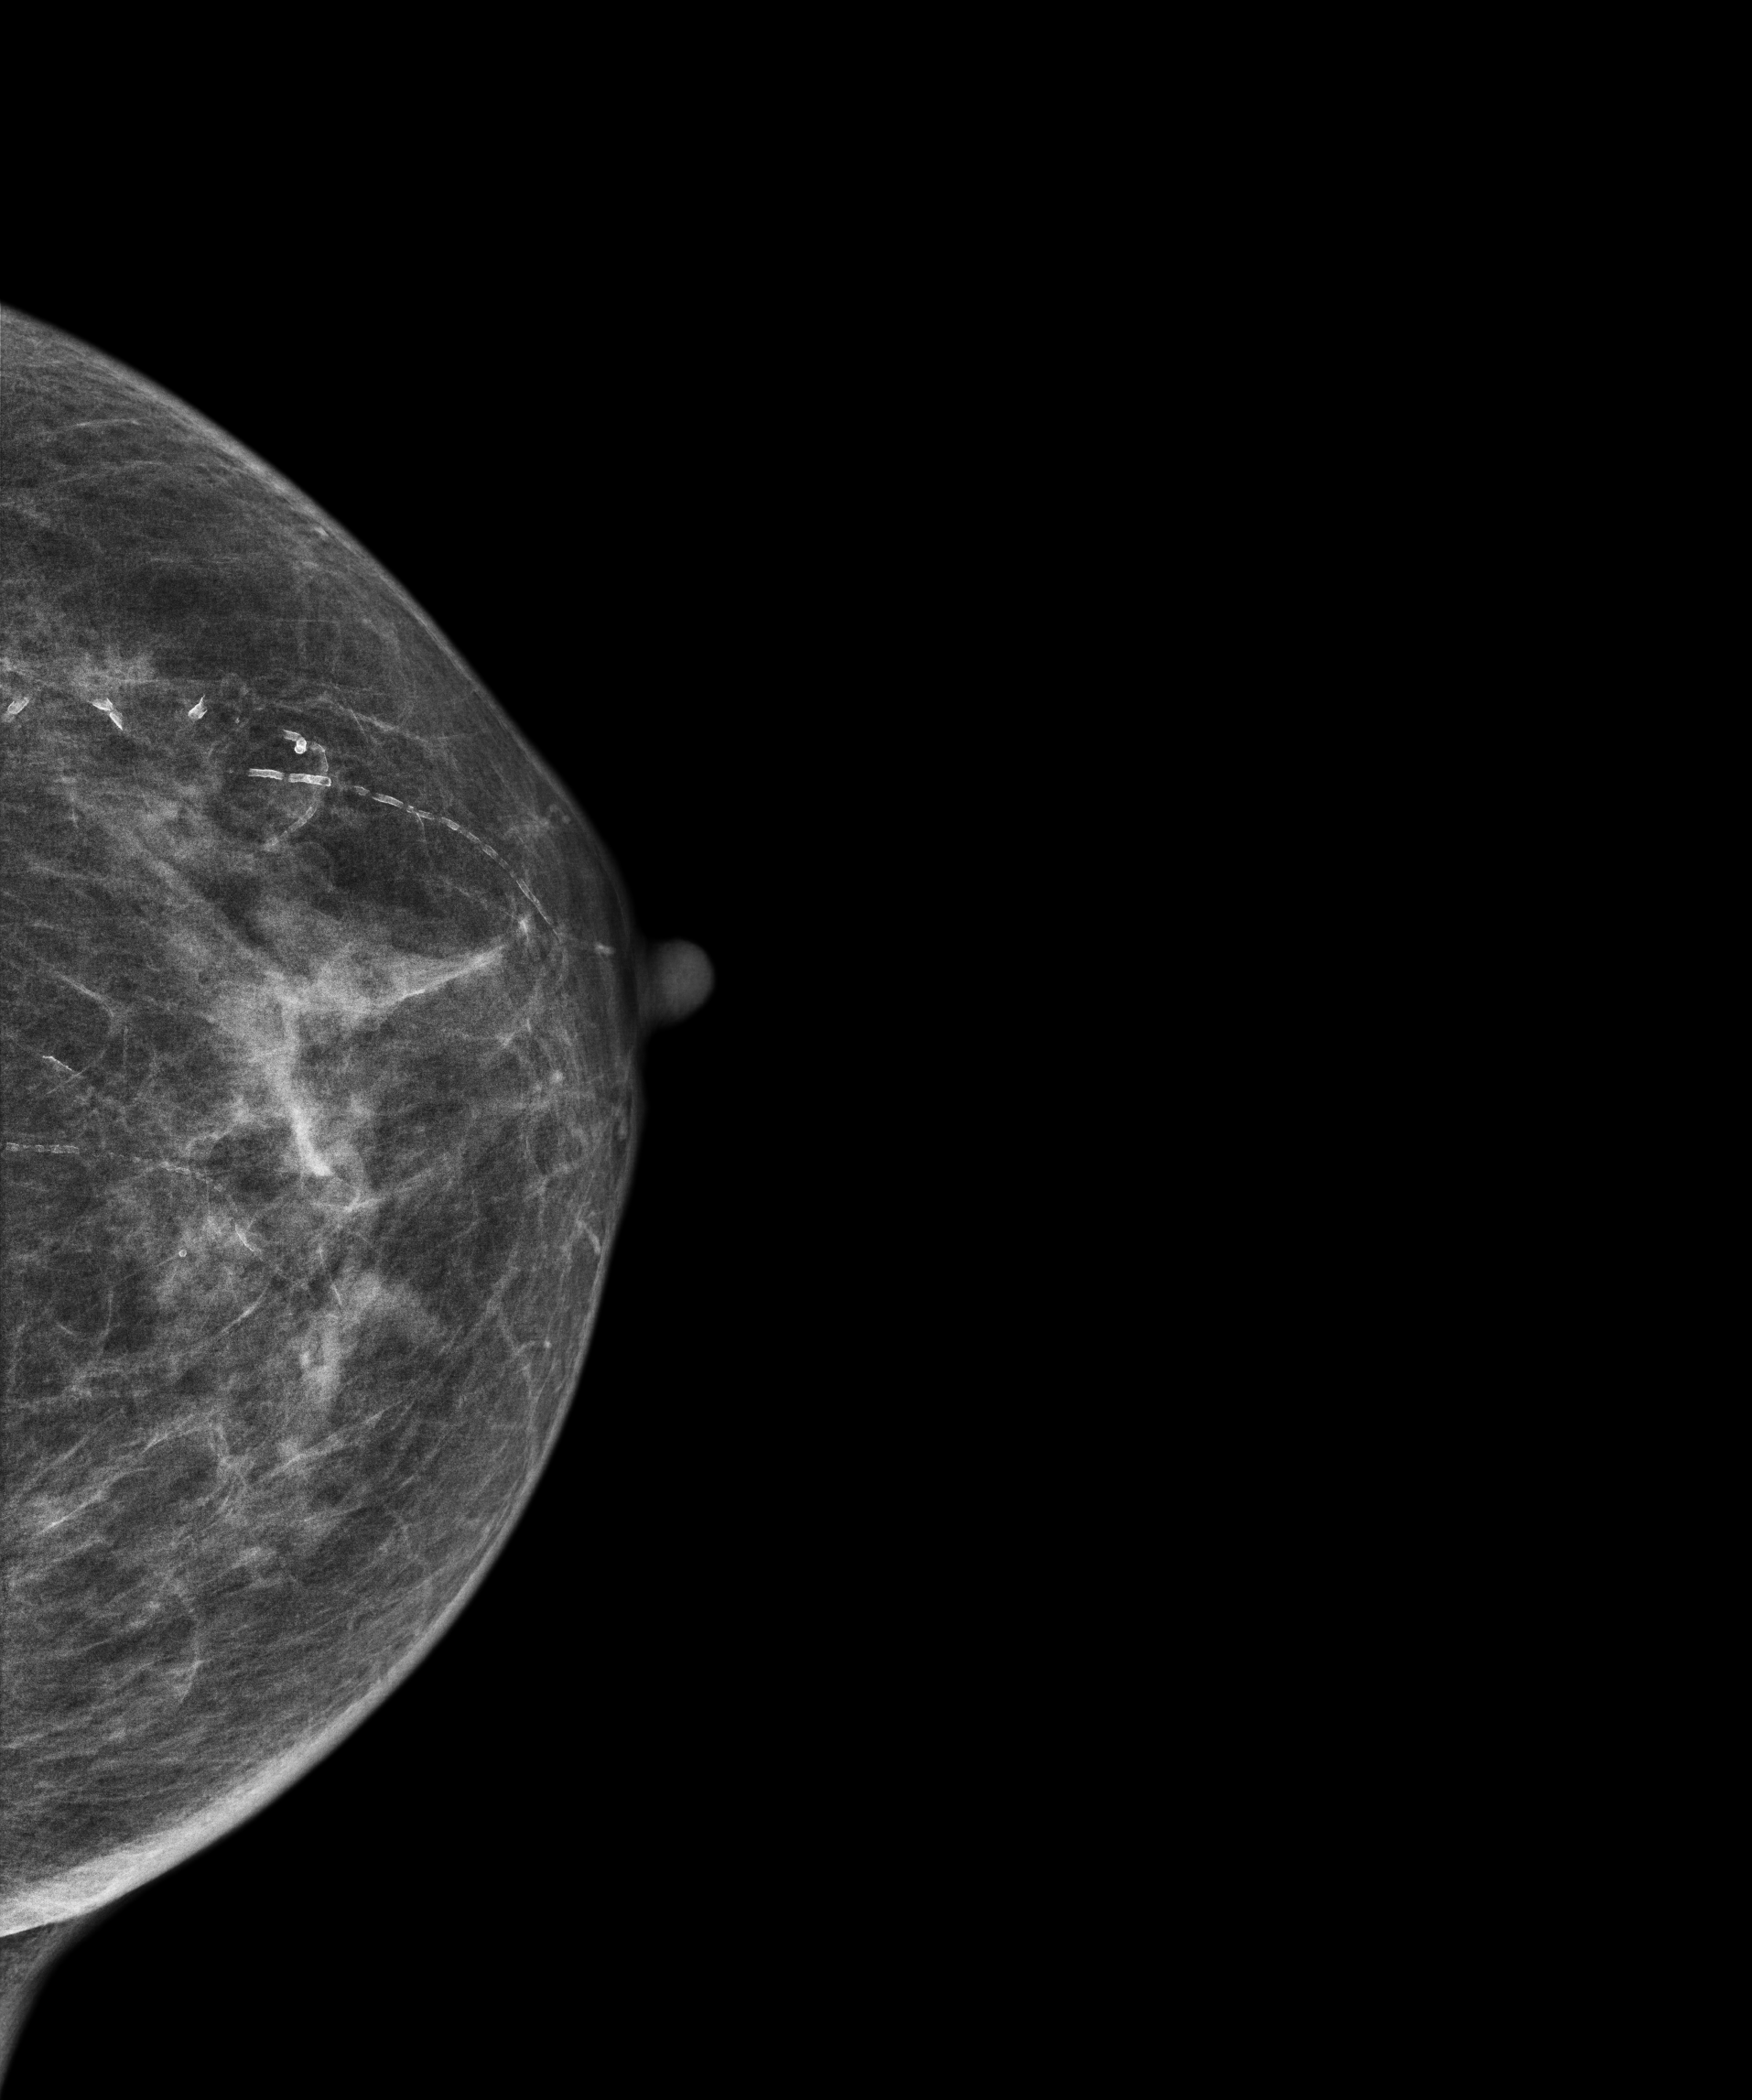
CC mammogram of the left breast. Patient age 74.
Contralateral breast — no documented abnormality on this side.